CC mammogram of the left breast. Patient age 41.
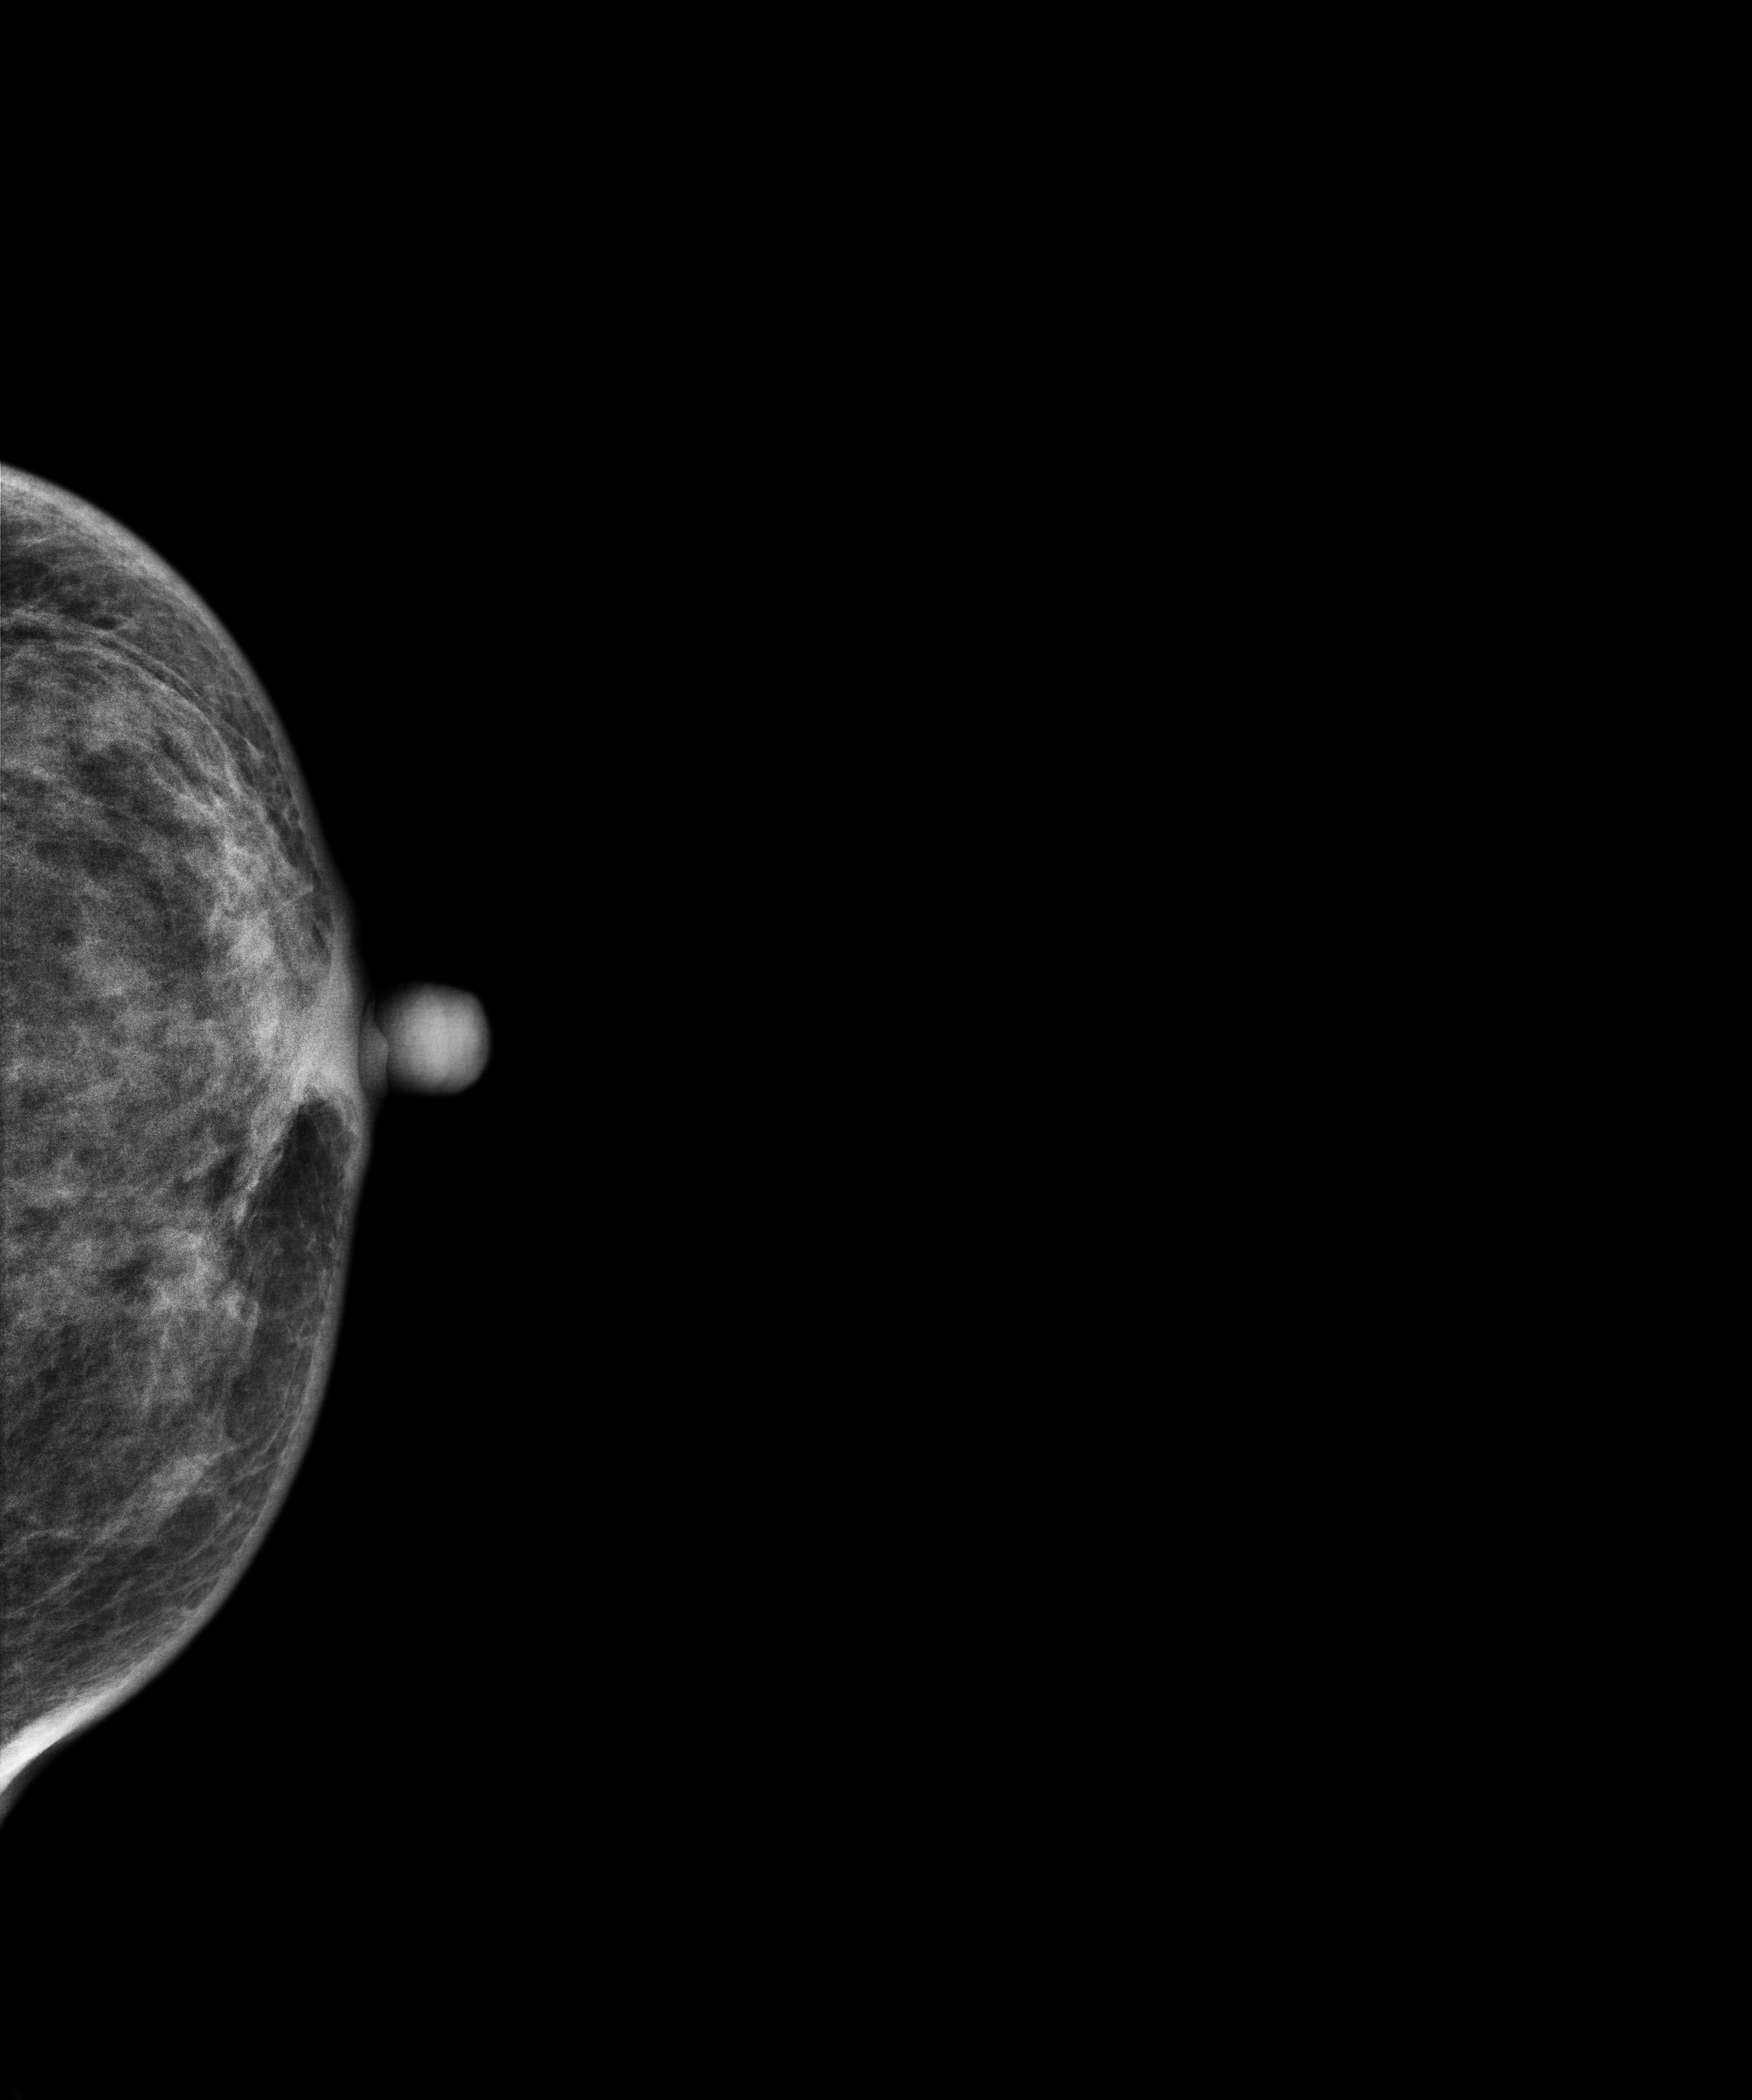
This breast has a mass, pathology-confirmed malignant.